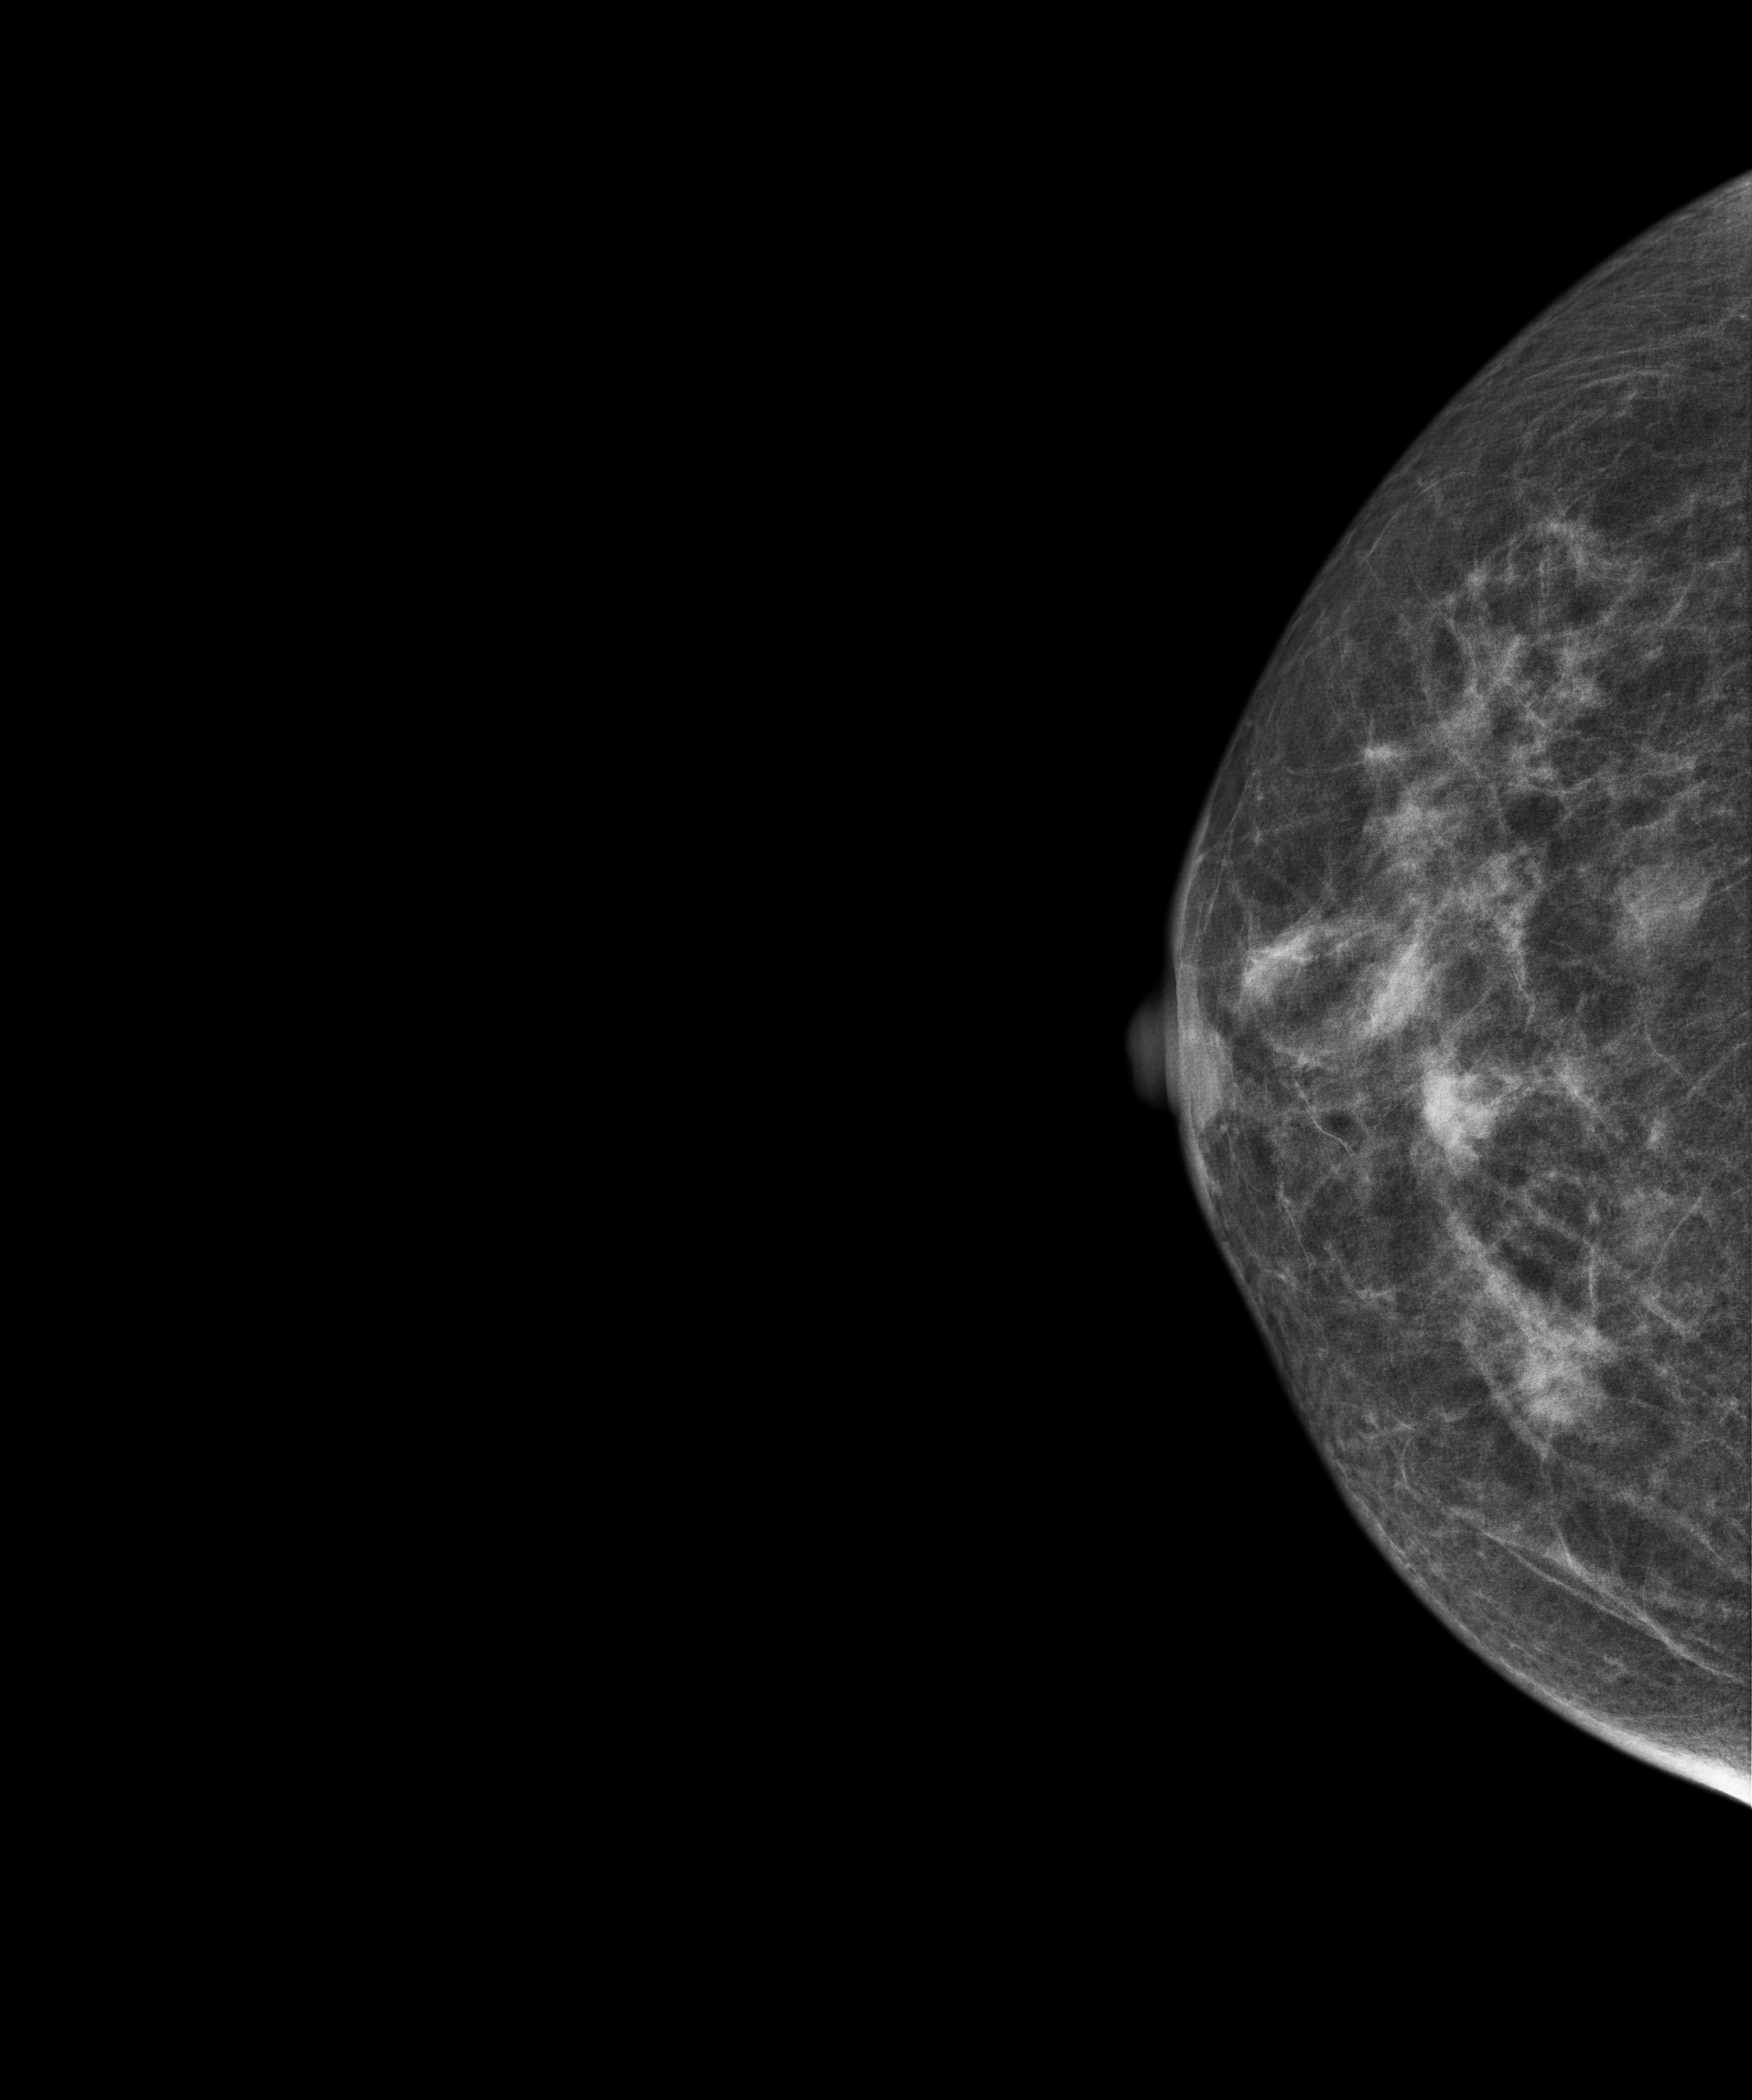
Right-breast mammogram, CC. 69-year-old patient.
This breast has a mass, biopsy-proven malignant. Molecular subtype: luminal B.